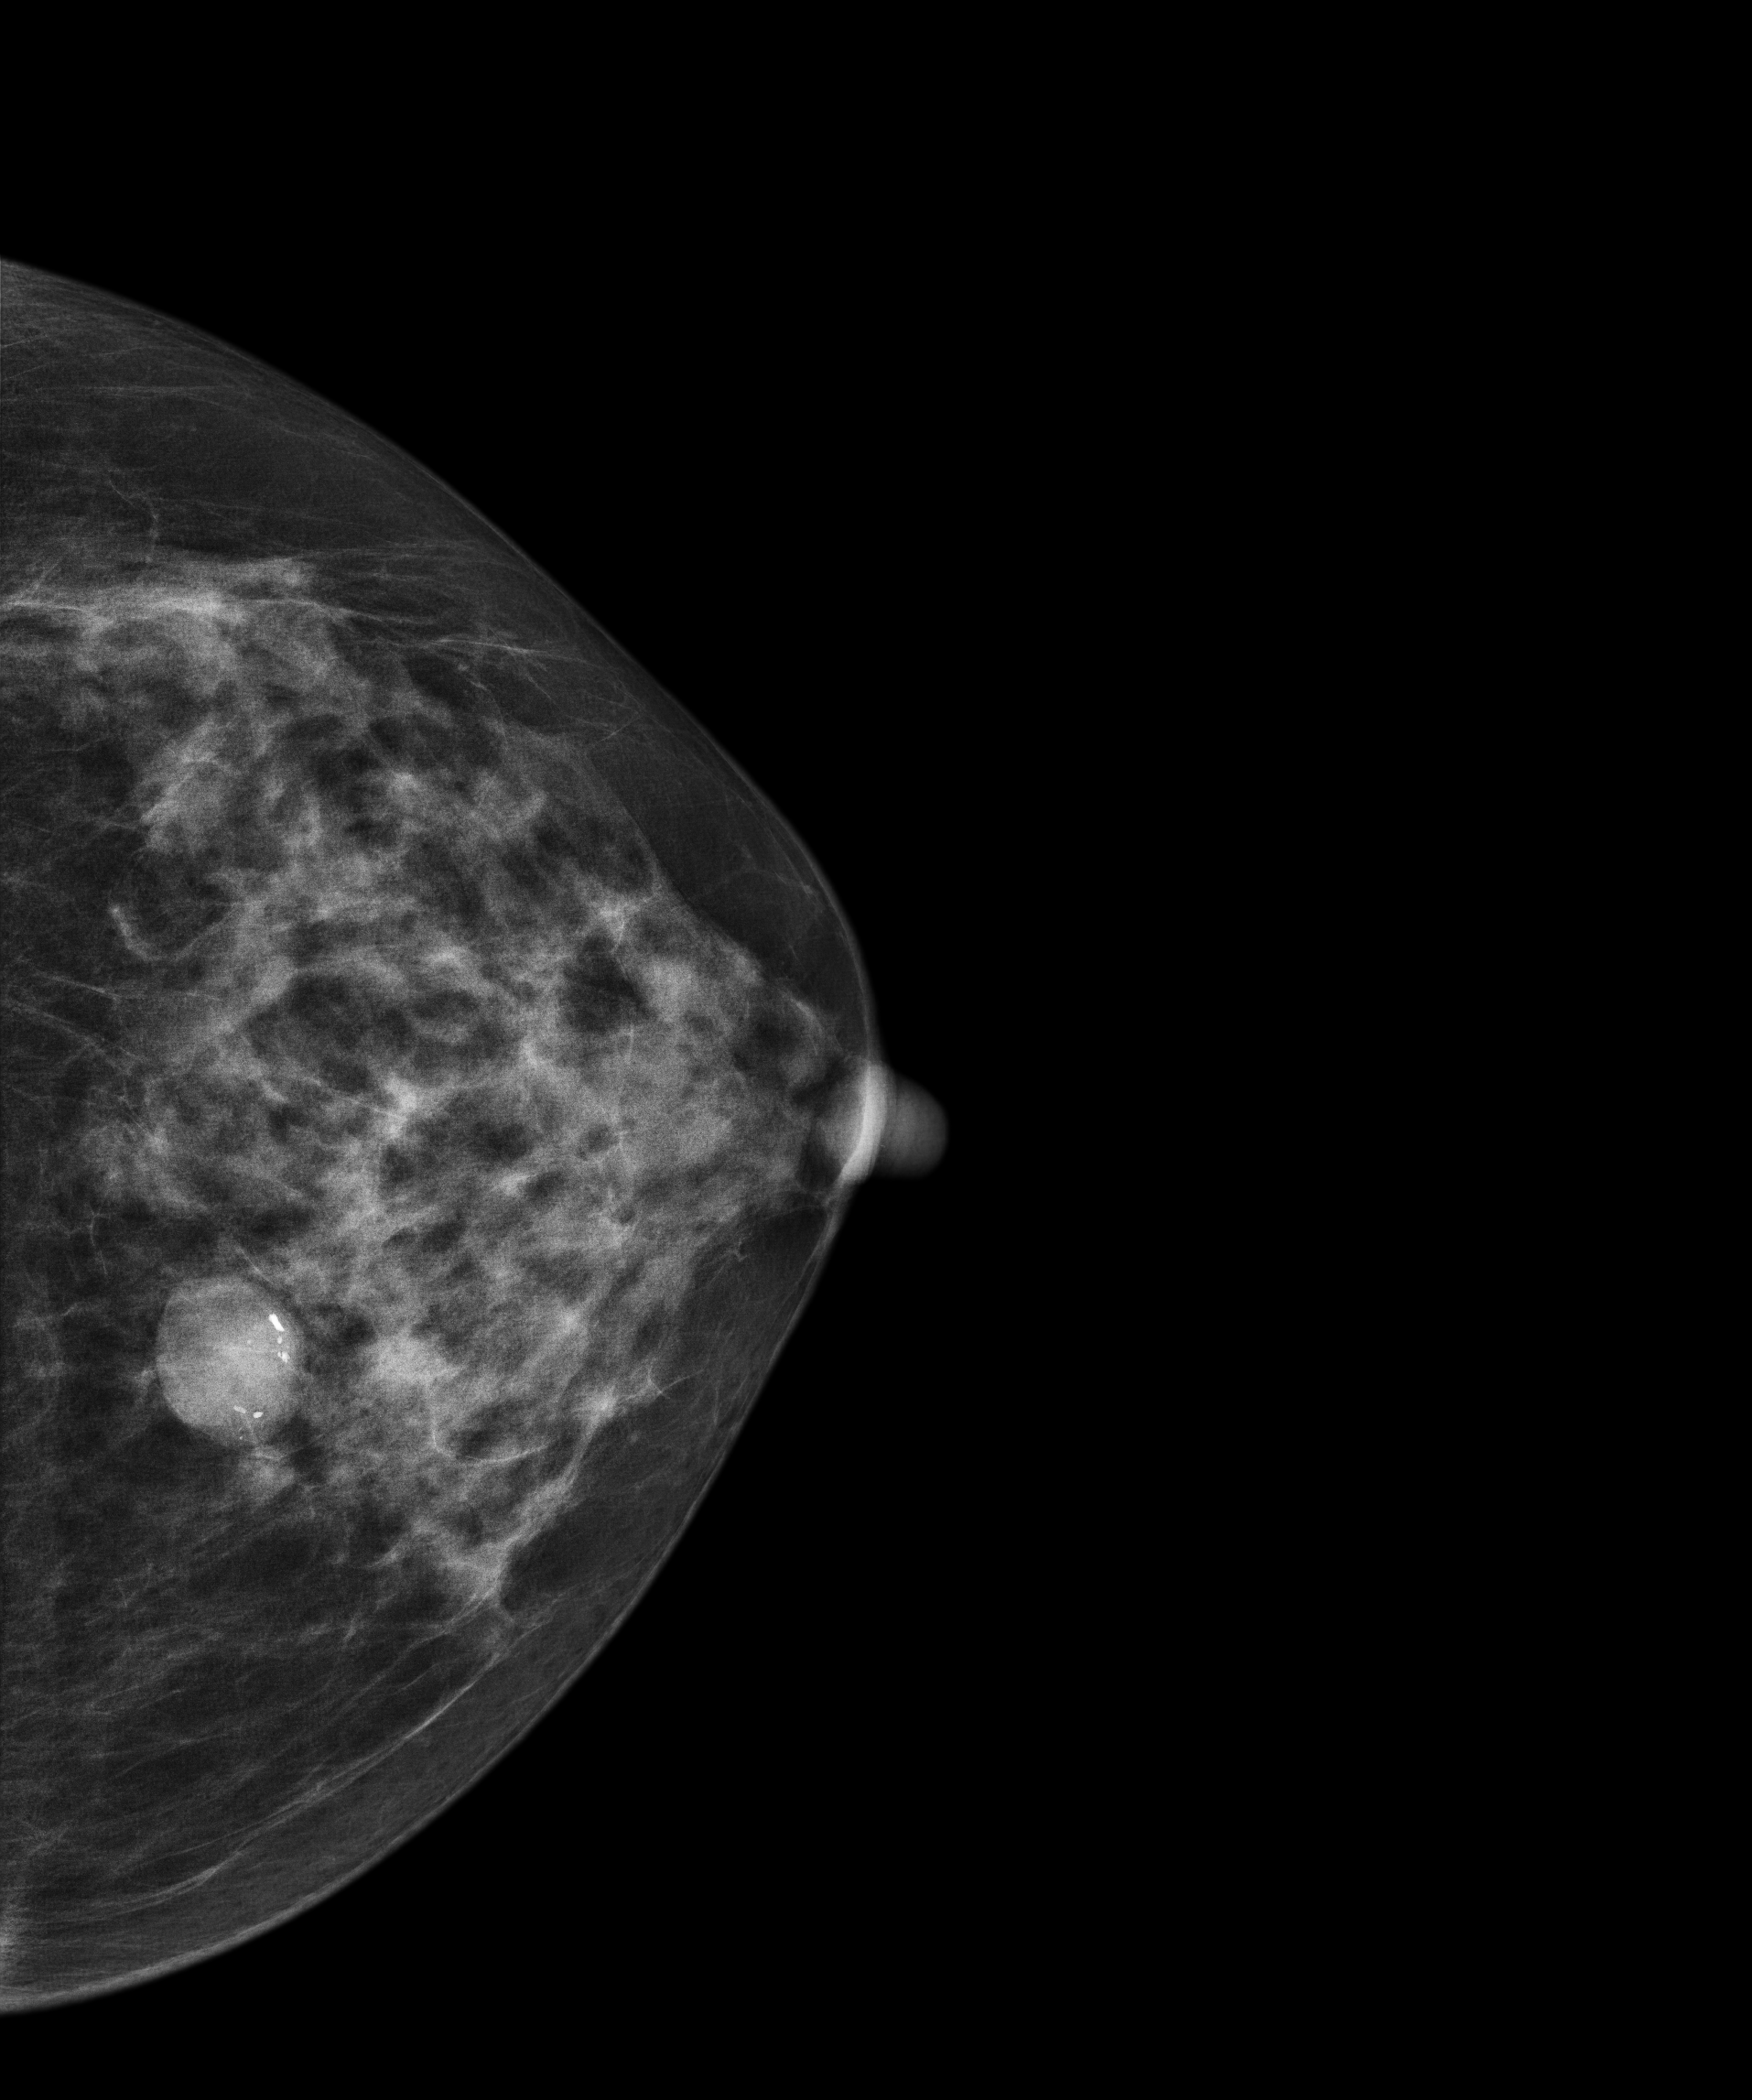
Mammogram — left CC. 54-year-old patient.
Contralateral breast — no documented abnormality on this side.